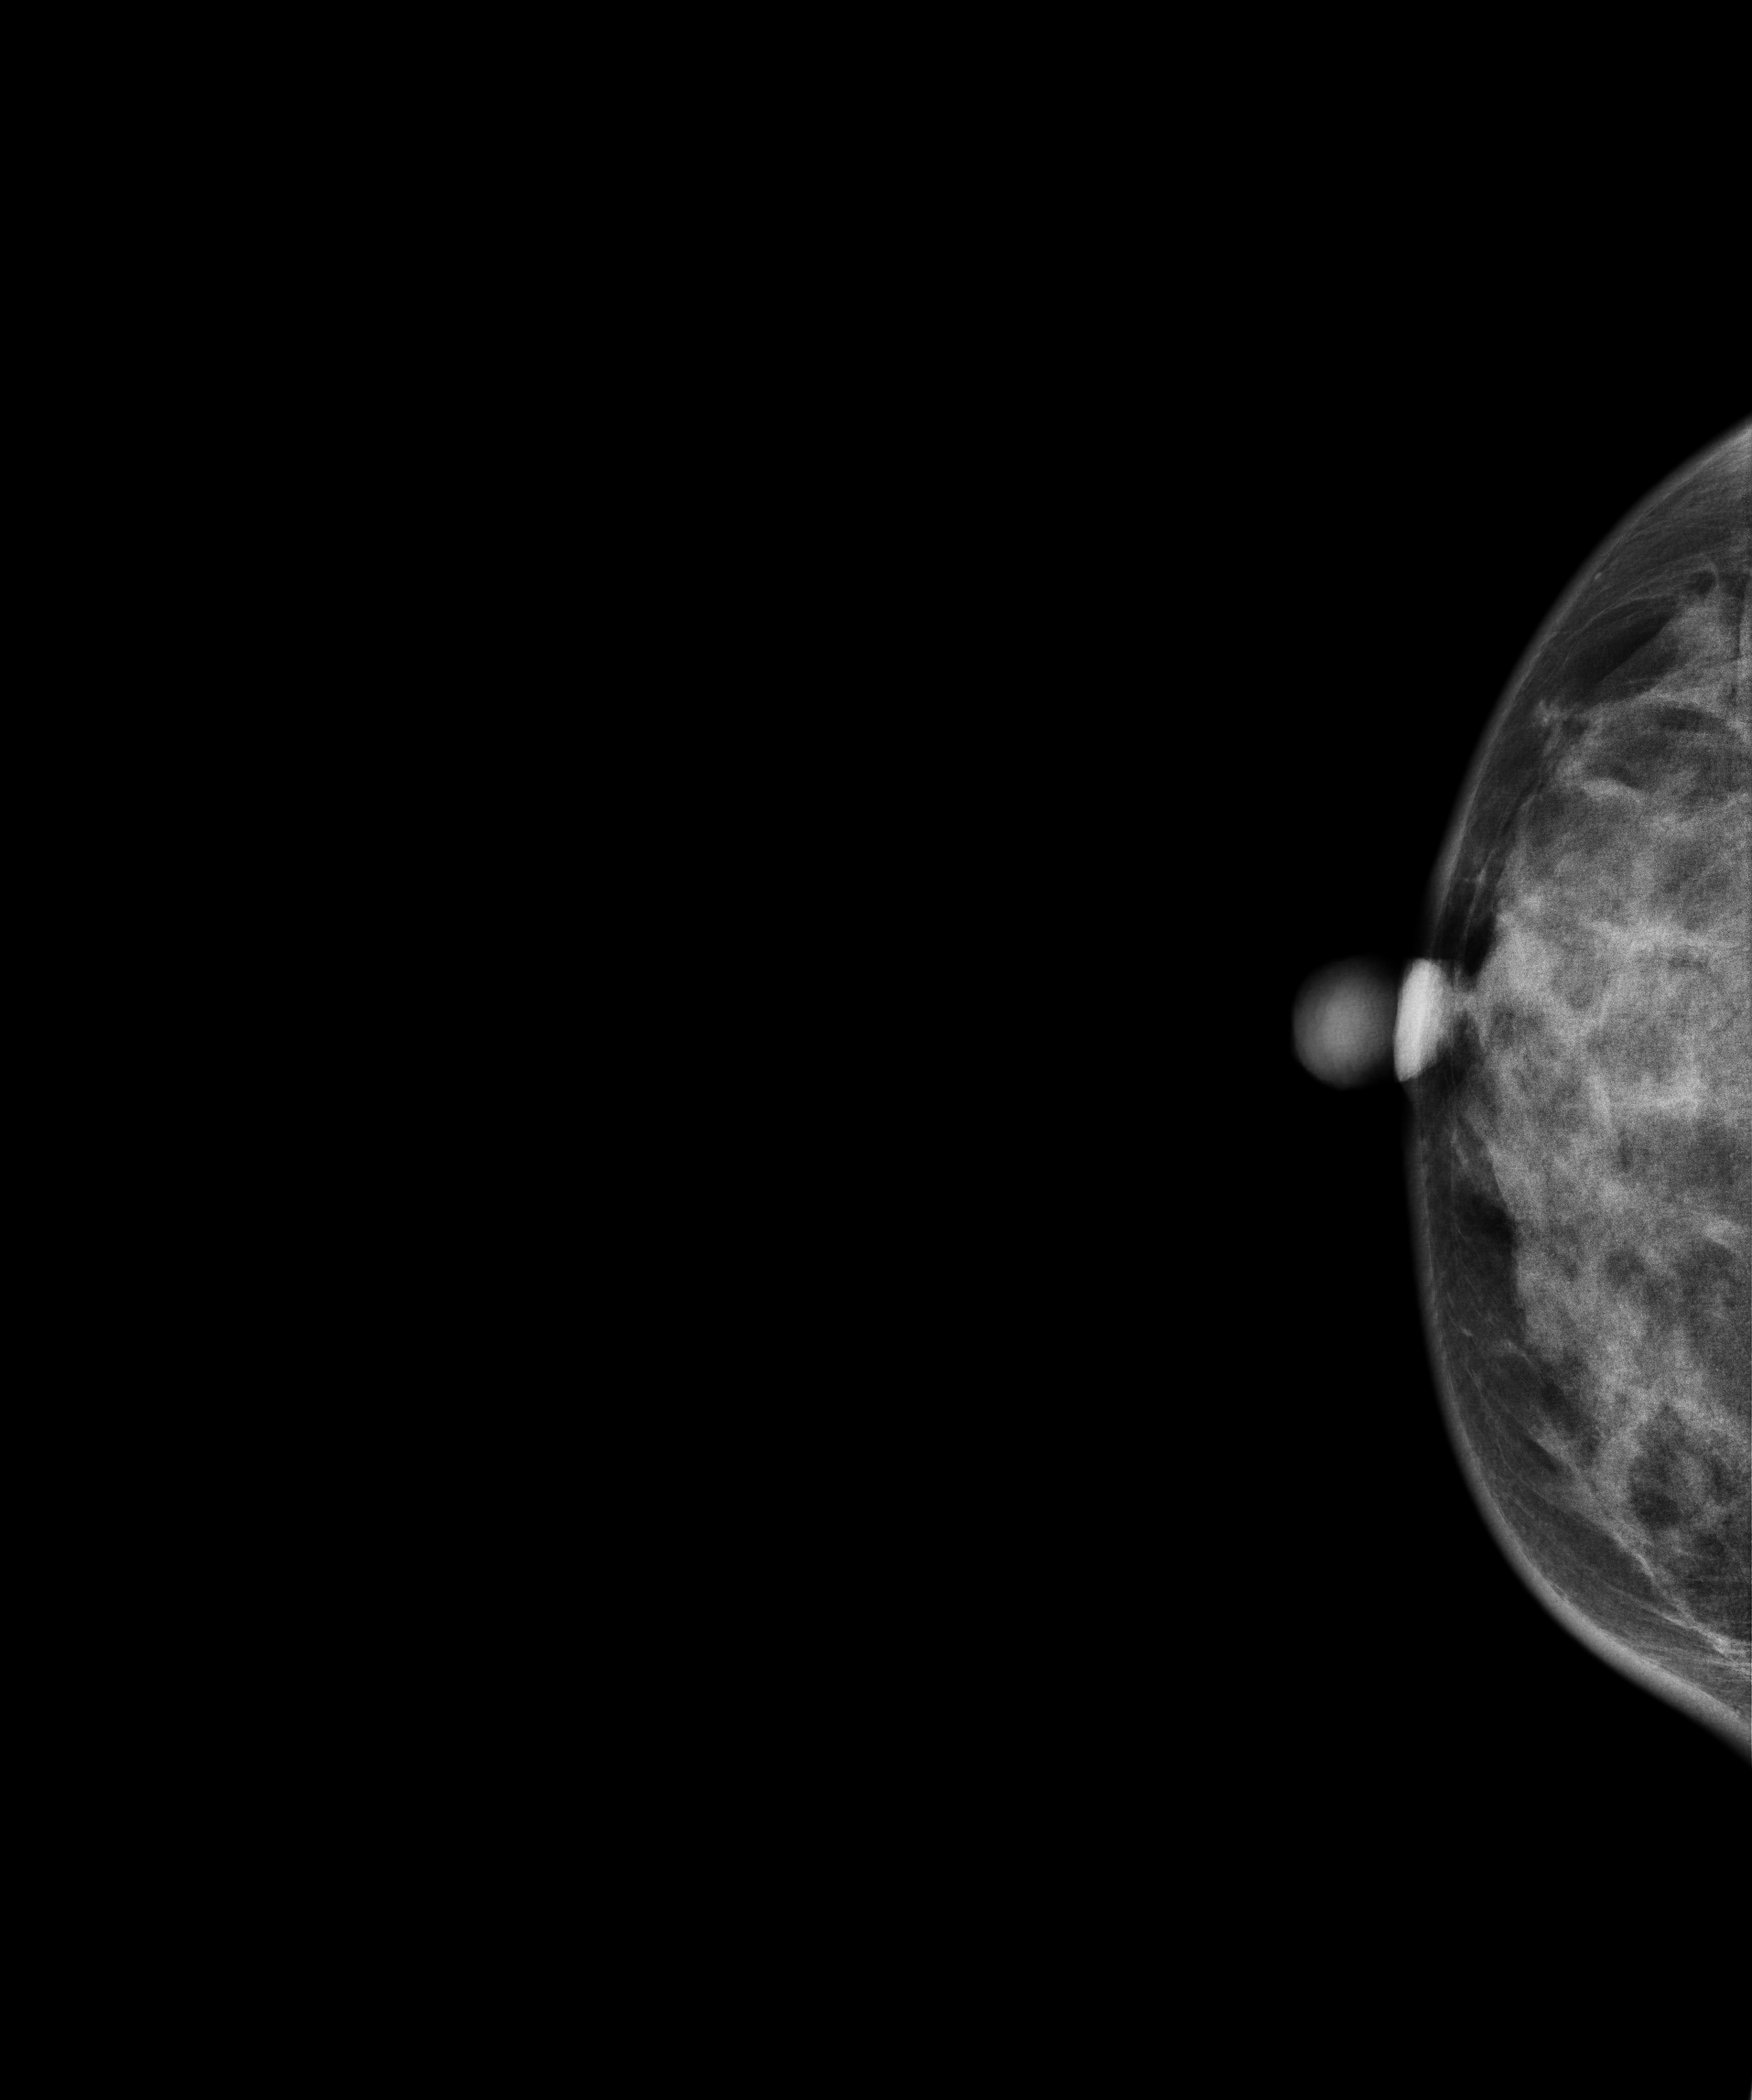
Right-breast mammogram, cranio-caudal. Patient age 38.
This breast has calcifications, pathology-confirmed malignant. Molecular subtype: luminal B.